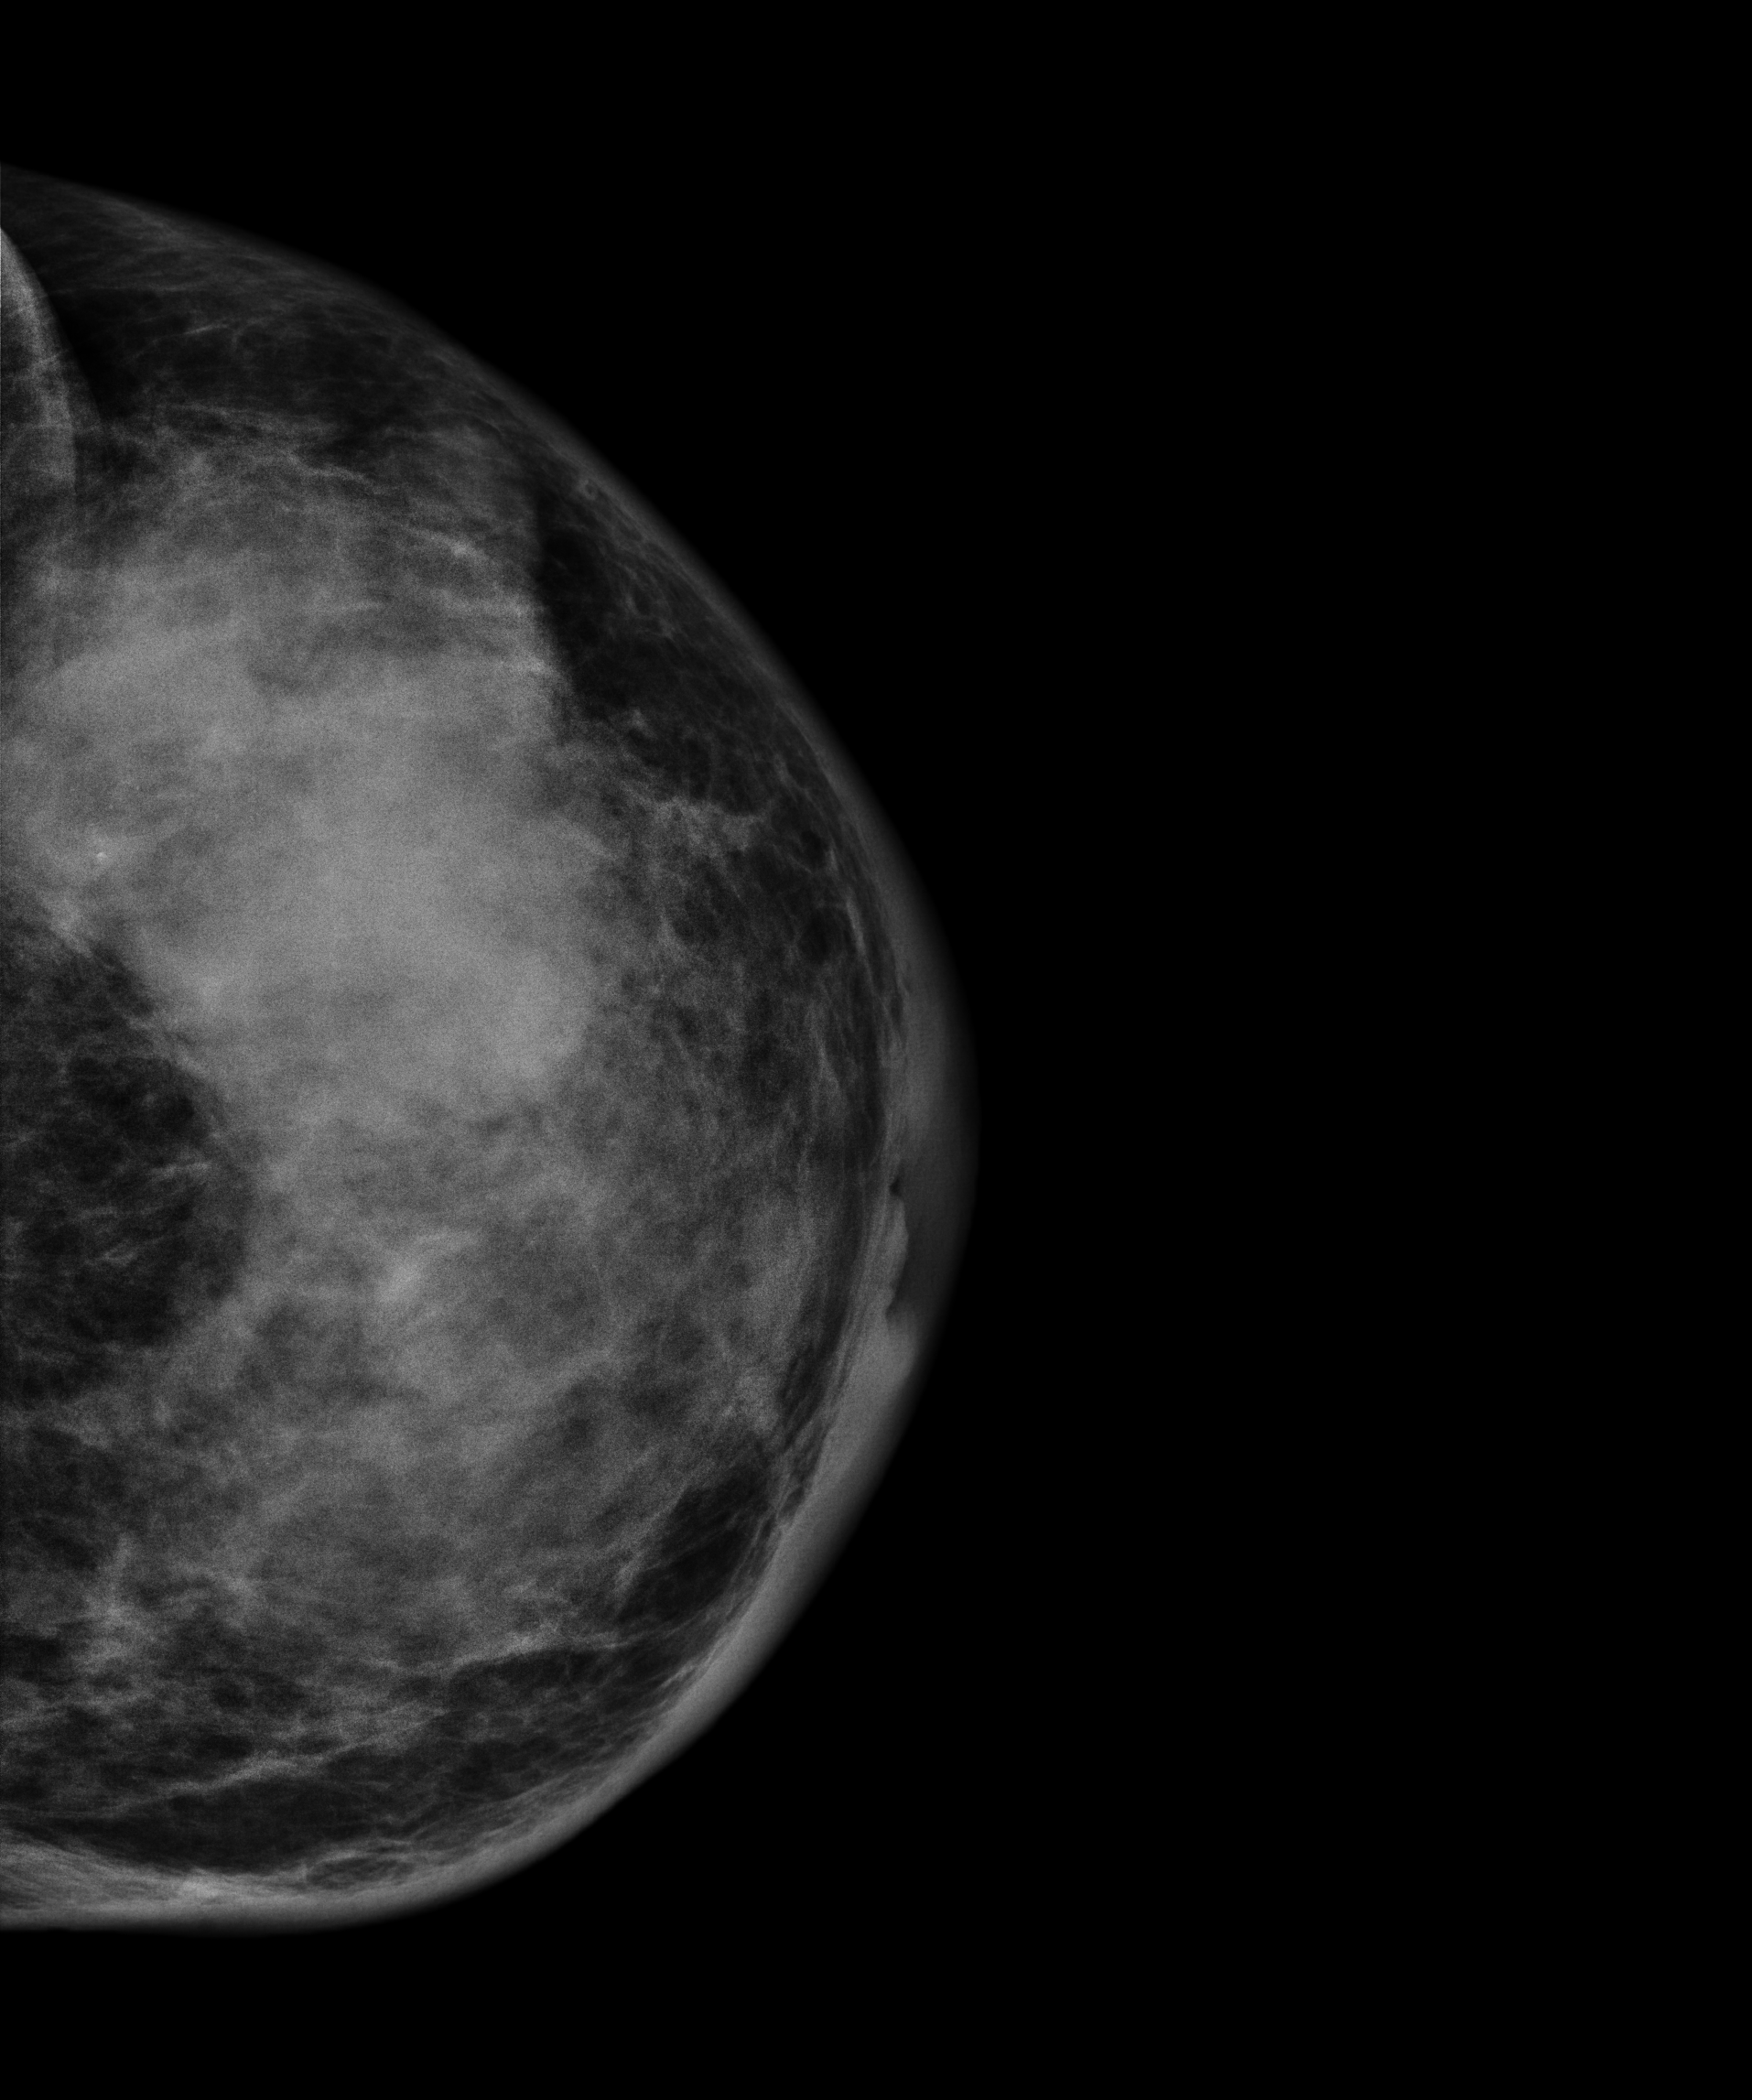
Digital mammography. Left breast, CC projection. 56-year-old patient.
This breast has a mass, histologically confirmed malignant. Molecular subtype: HER2-enriched.